CC mammogram of the left breast. 65 y/o patient.
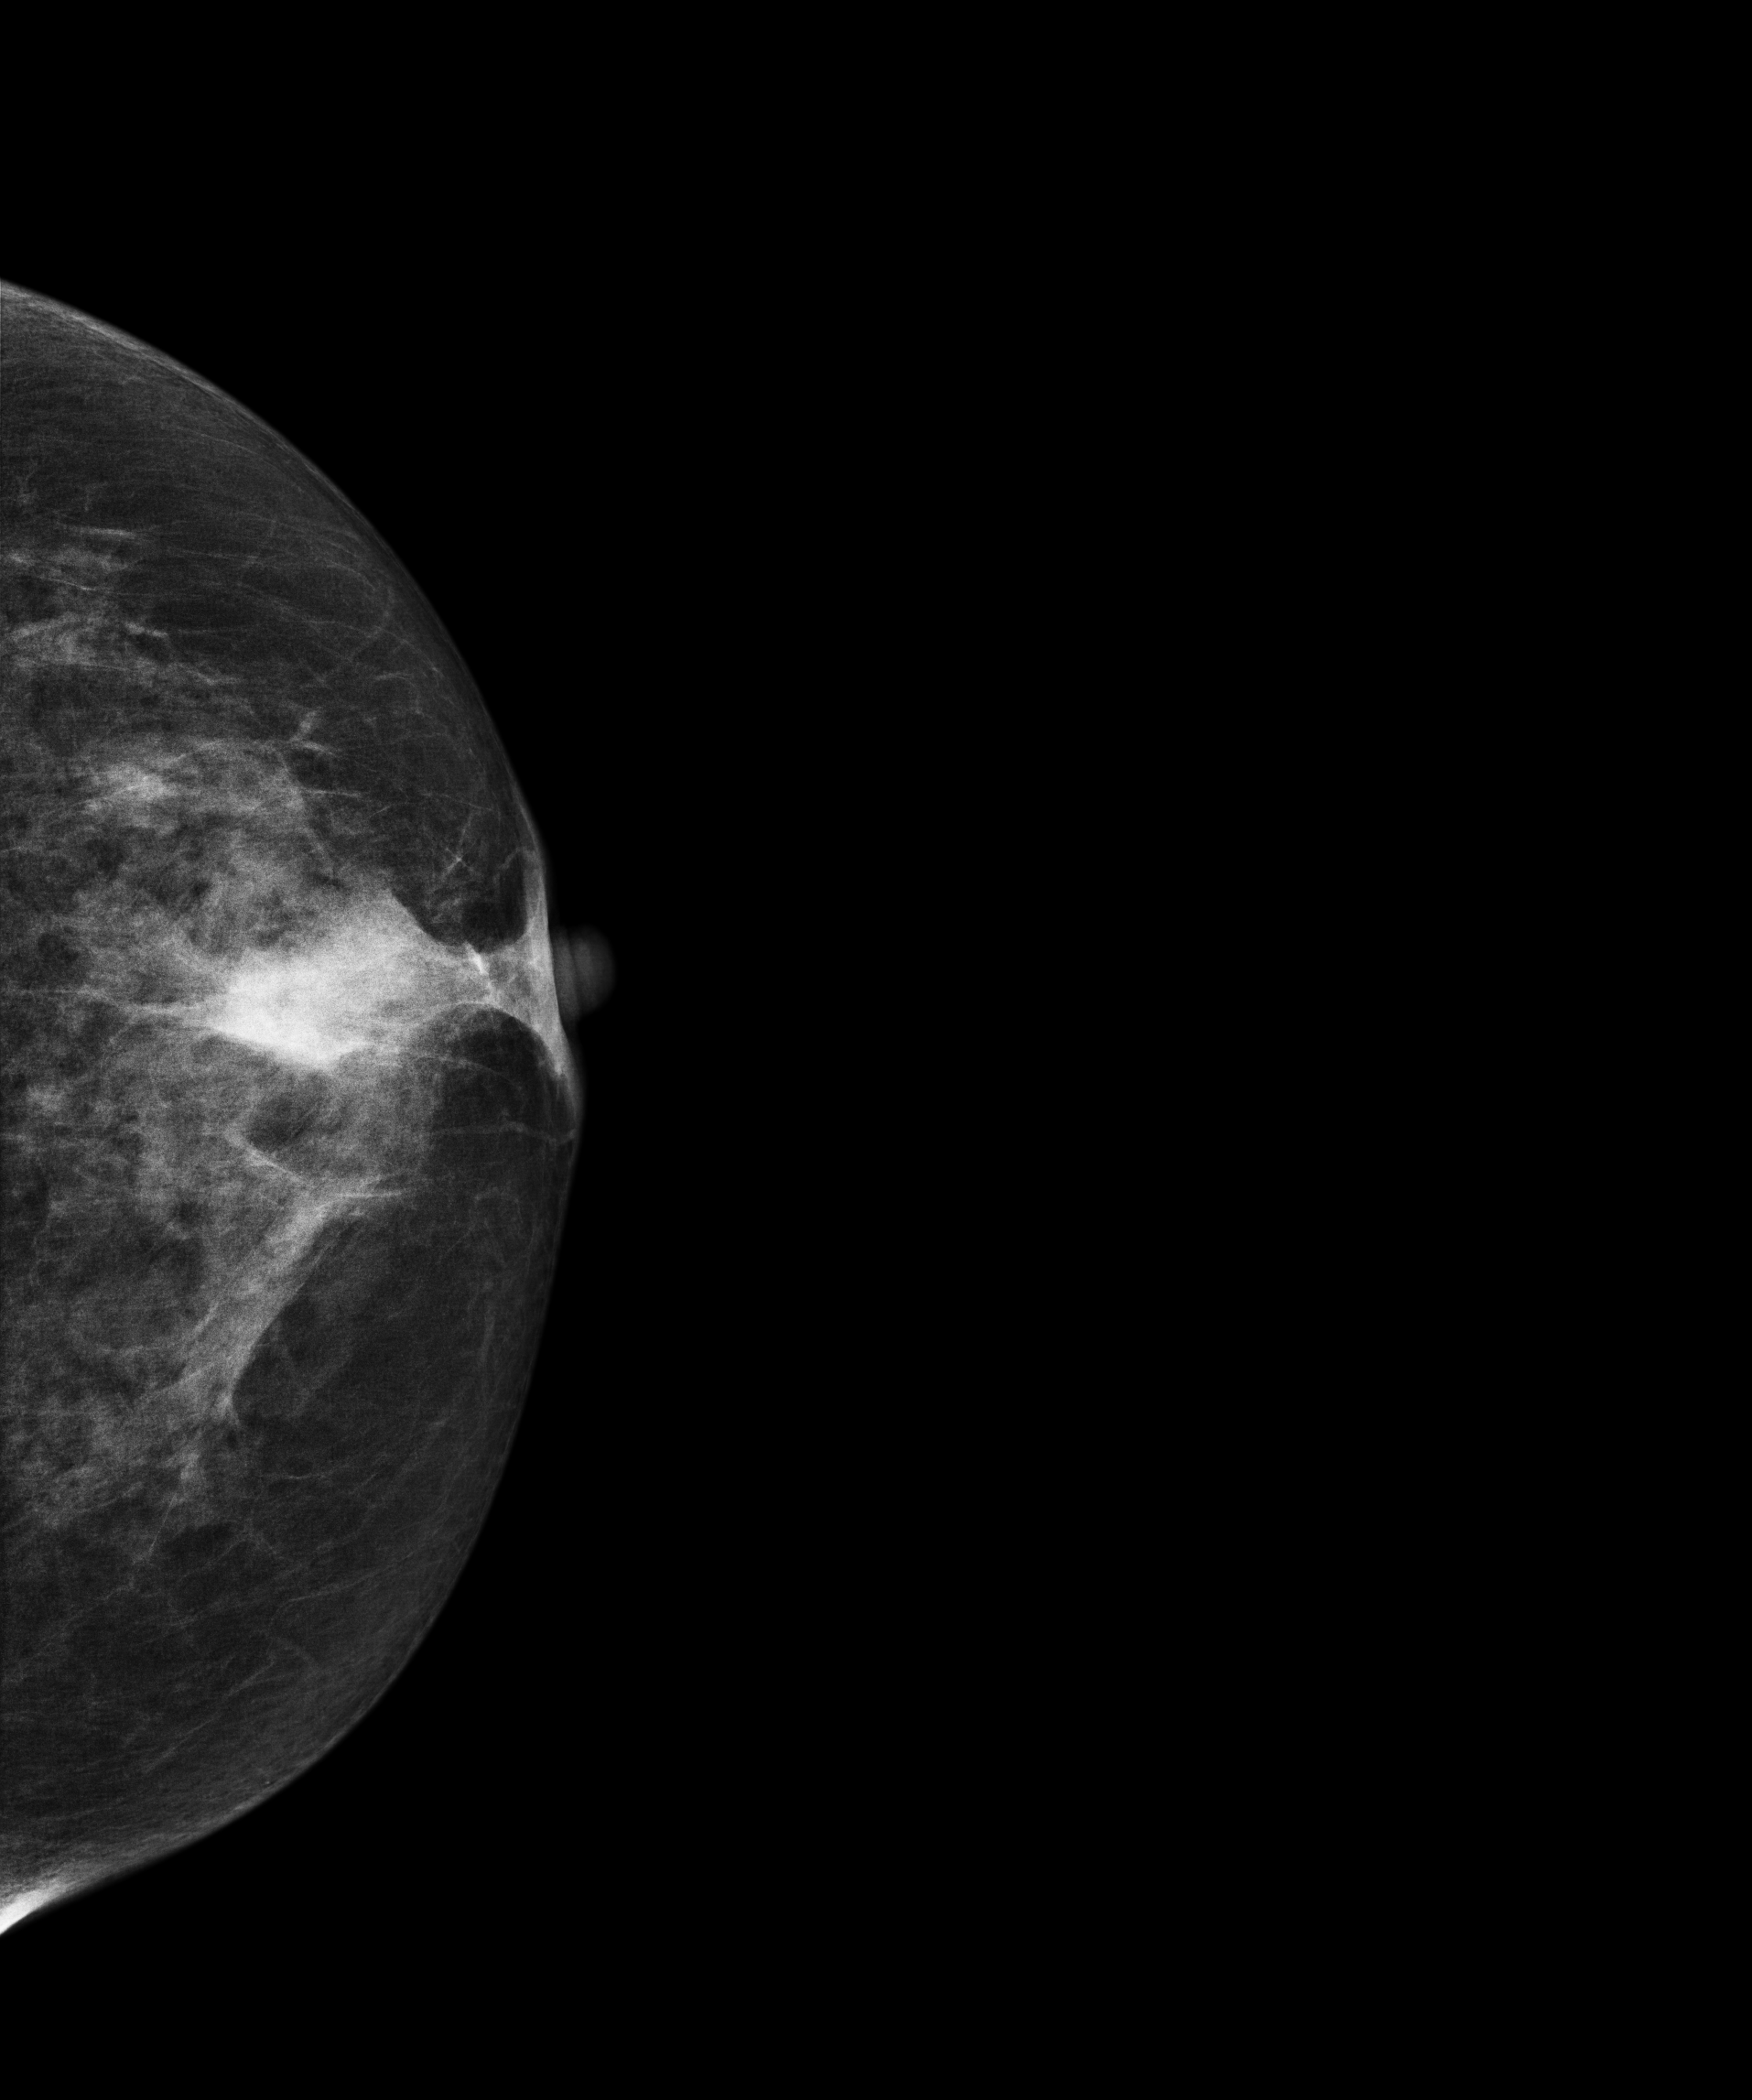
This breast has a mass, pathology-confirmed malignant. Molecular subtype: luminal B.